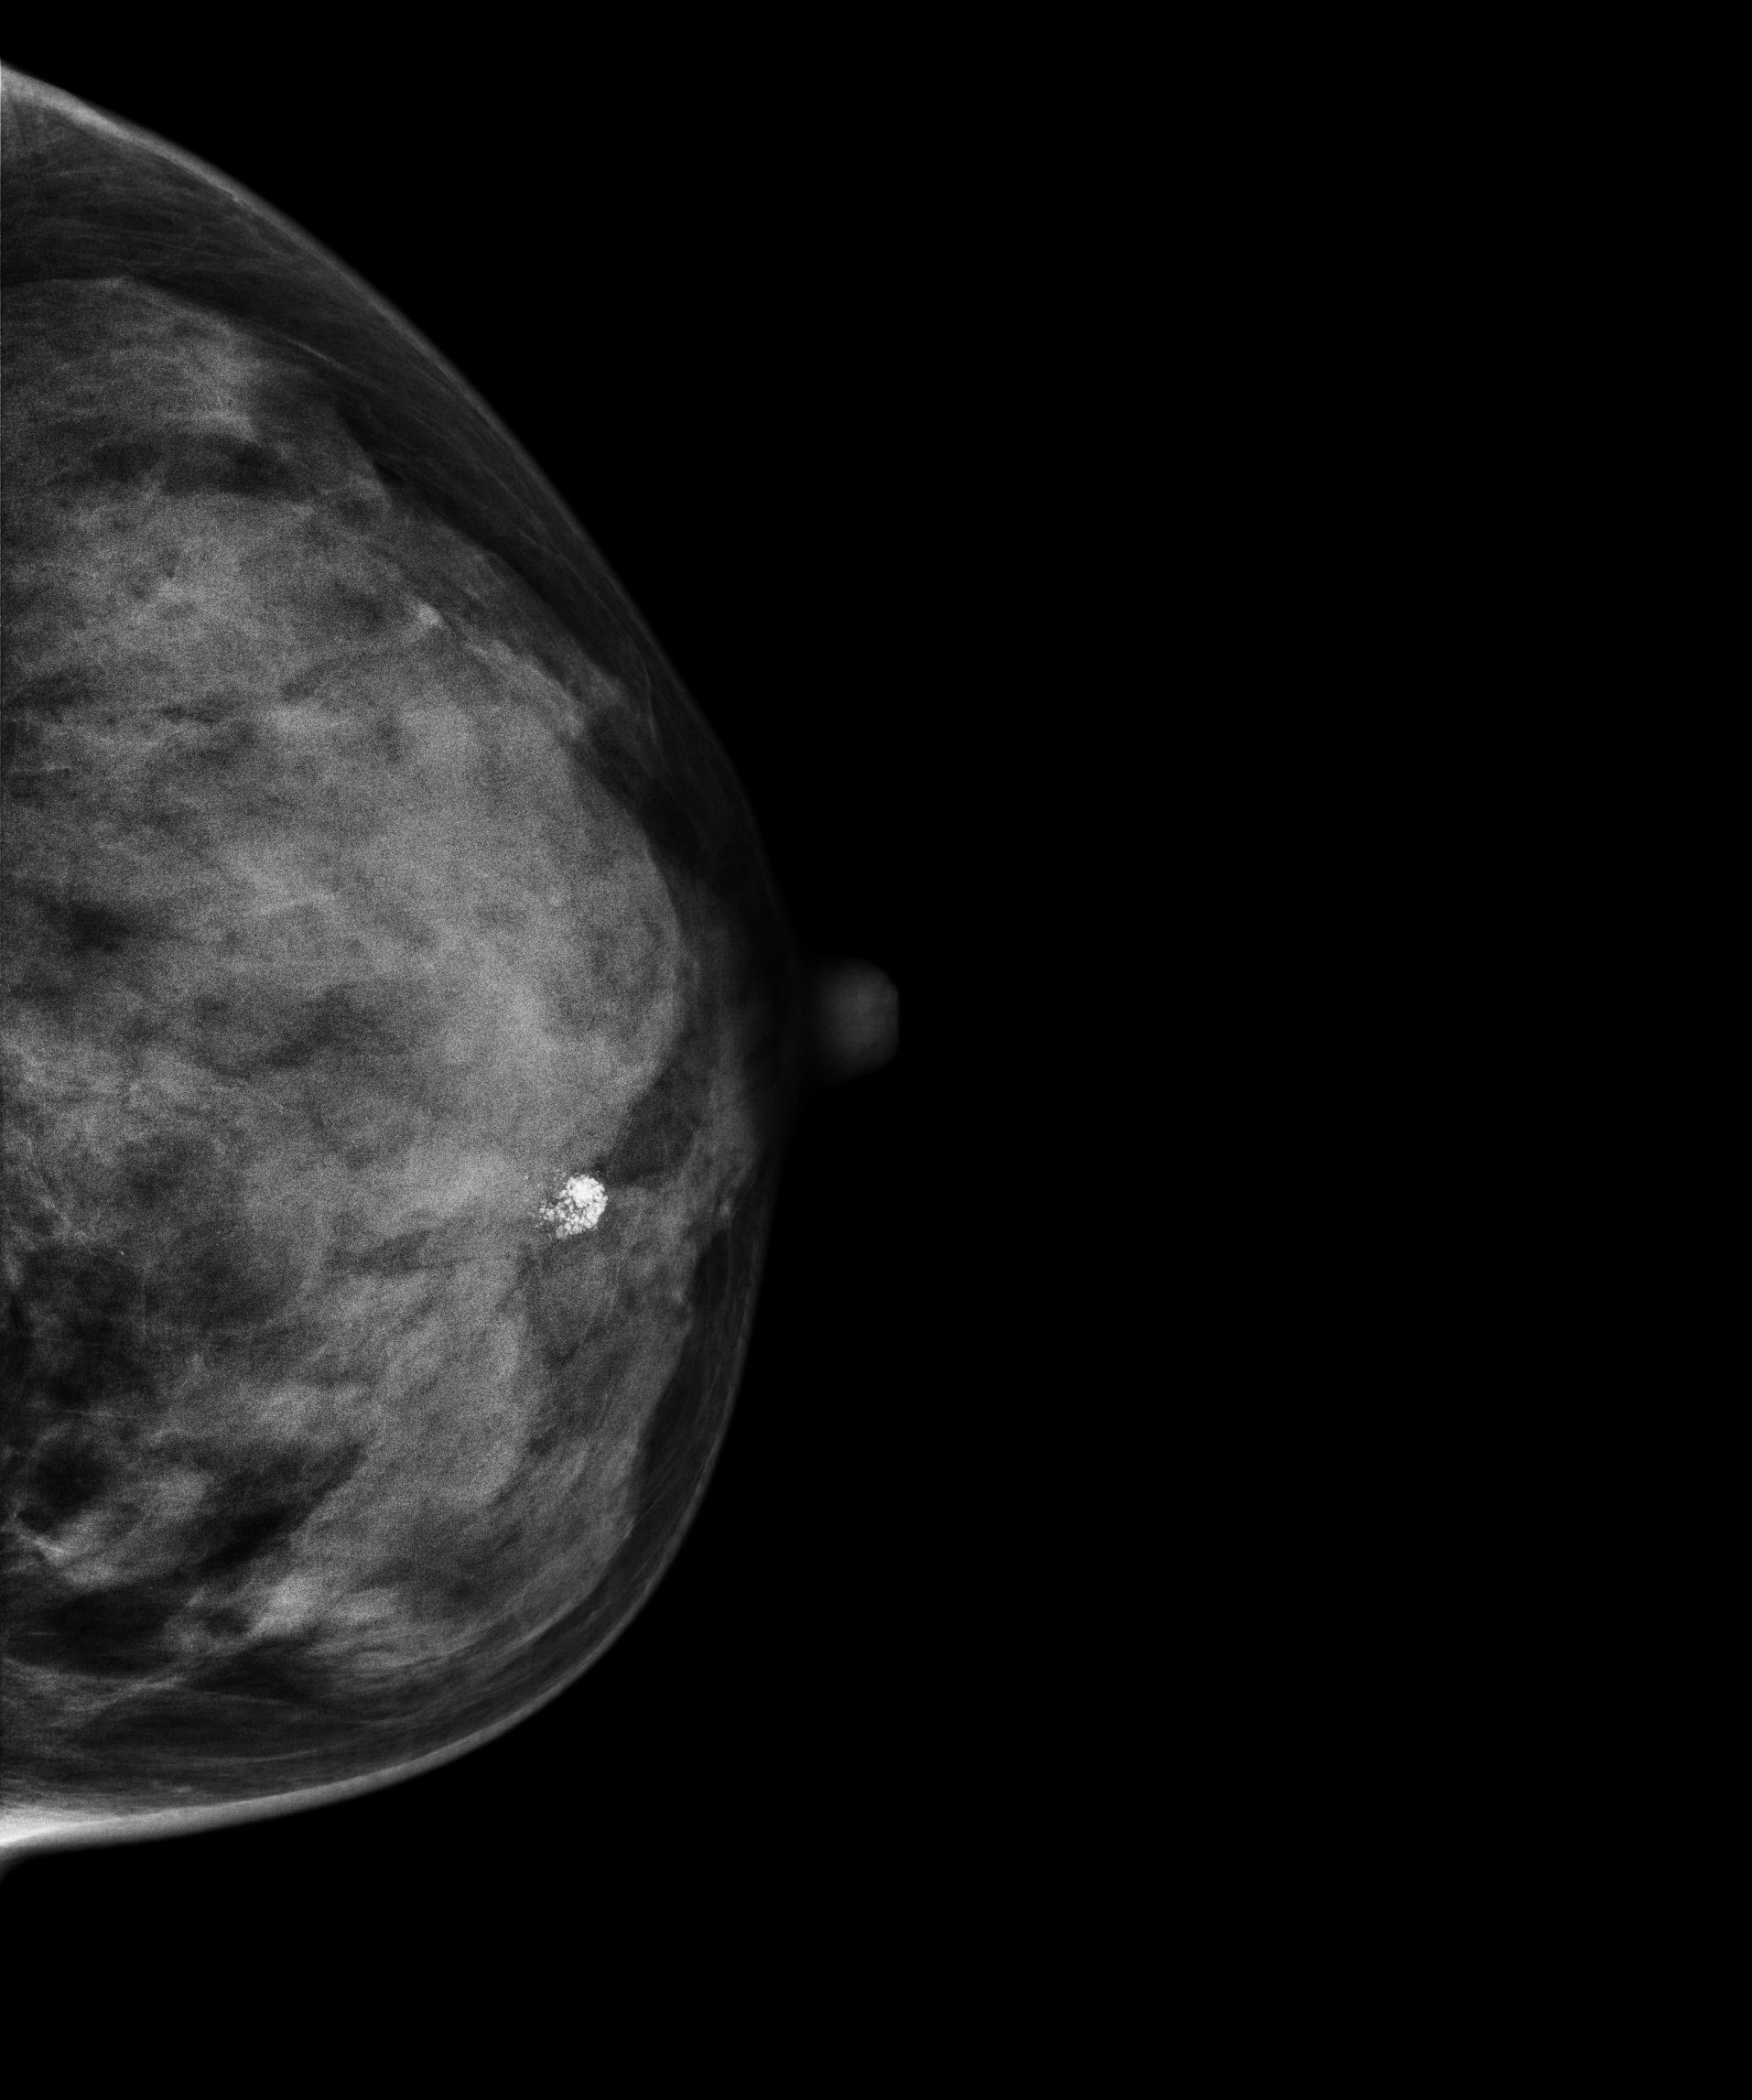
Left-breast mammogram, cranio-caudal. 45 y/o patient.
This breast has calcifications, histologically confirmed malignant. Molecular subtype: luminal B.